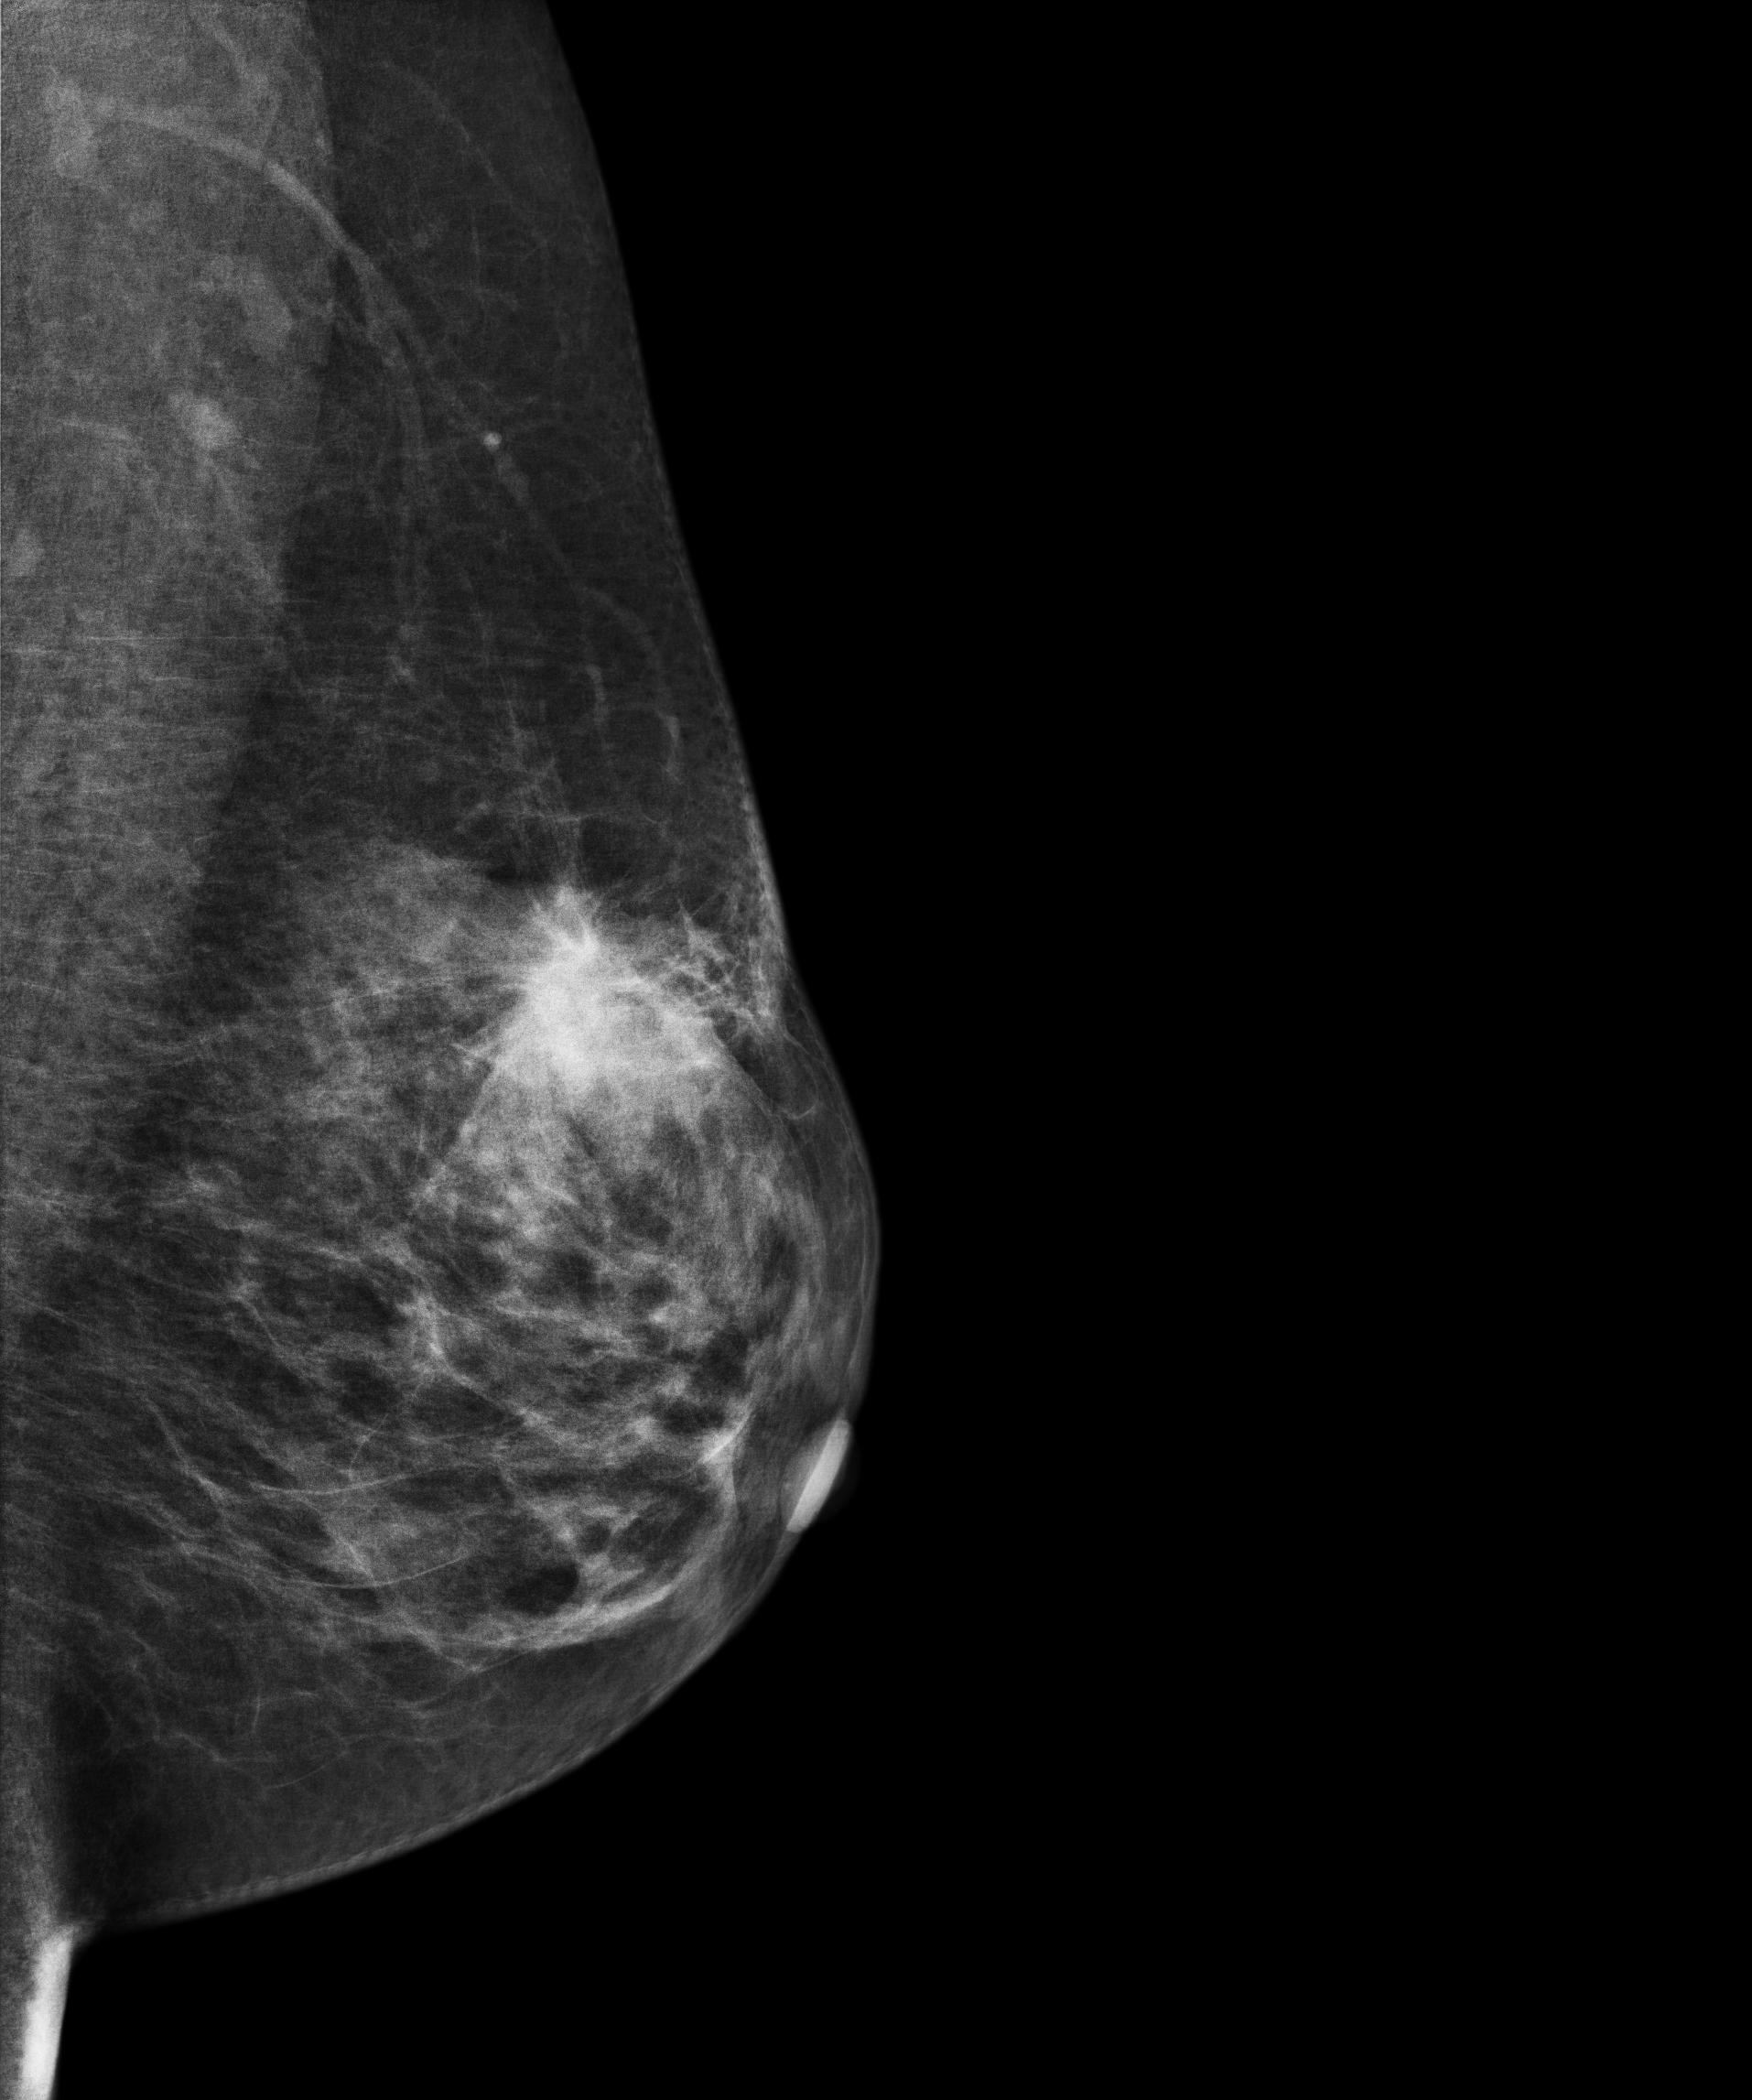
Medio-lateral oblique mammogram of the left breast. Patient age 60.
This breast has a mass, biopsy-proven malignant. Molecular subtype: luminal A.